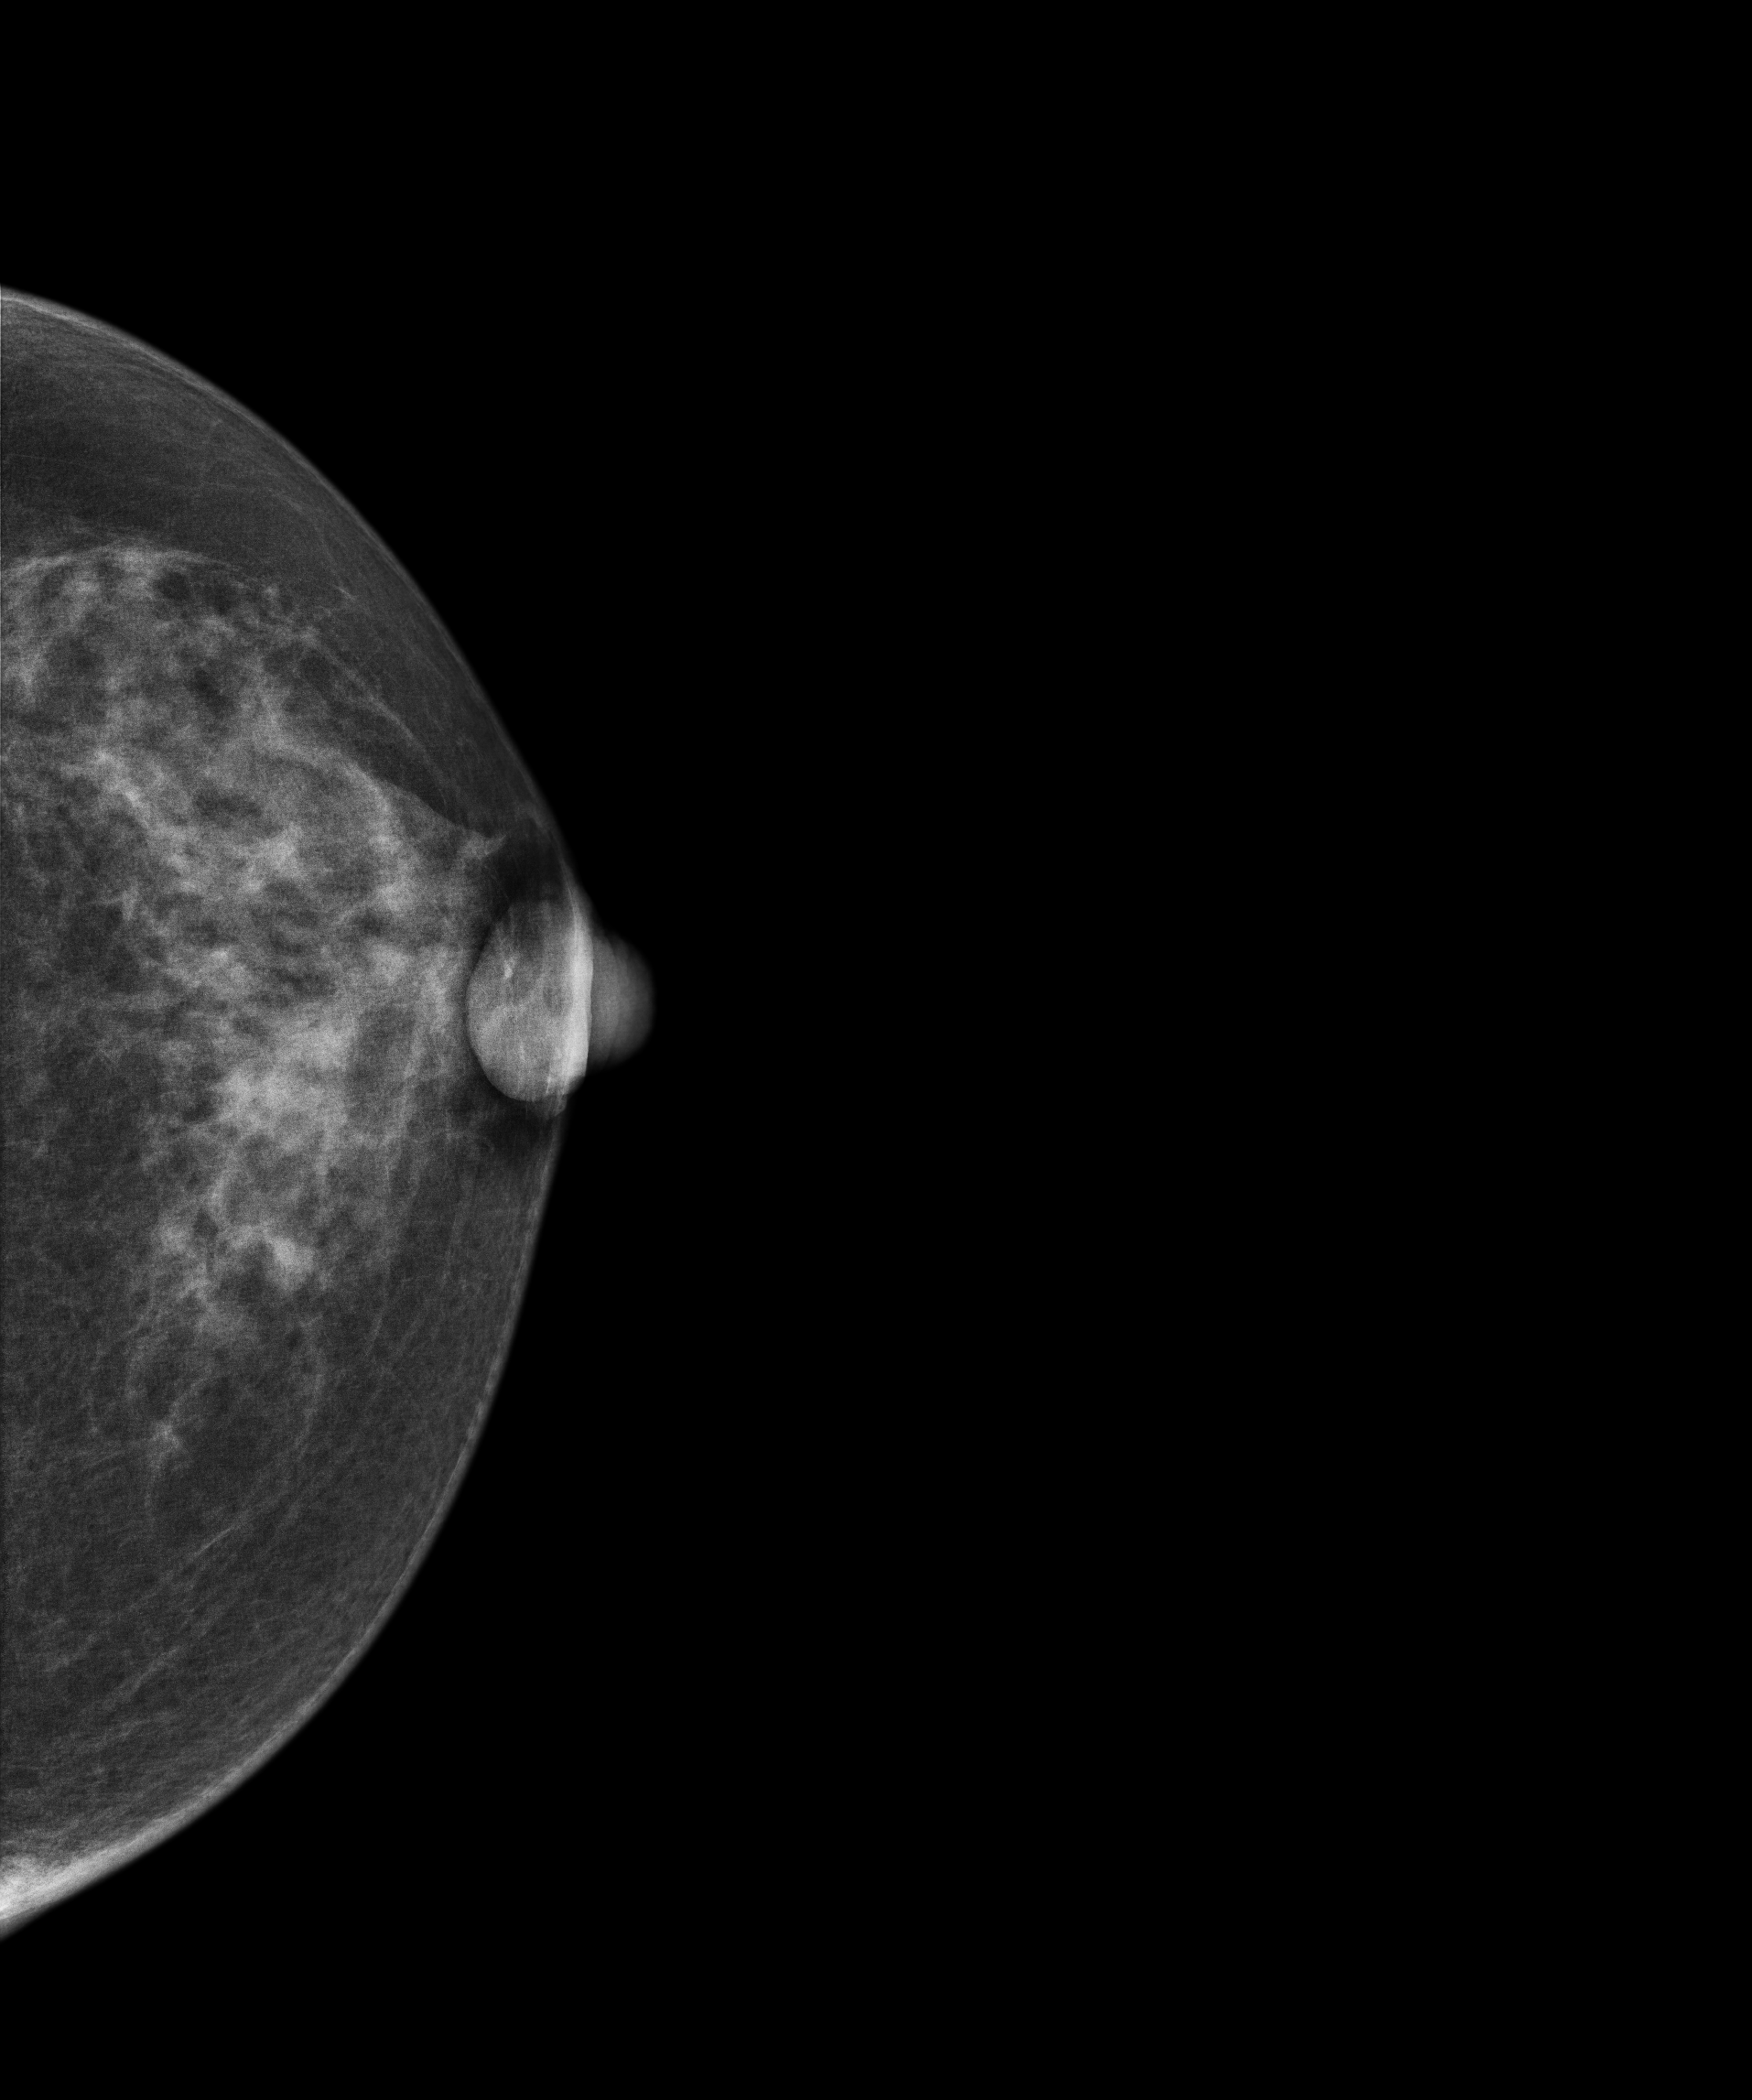
Digital mammography. Left breast, cranio-caudal projection. 55-year-old patient.
Contralateral breast — no documented abnormality on this side.